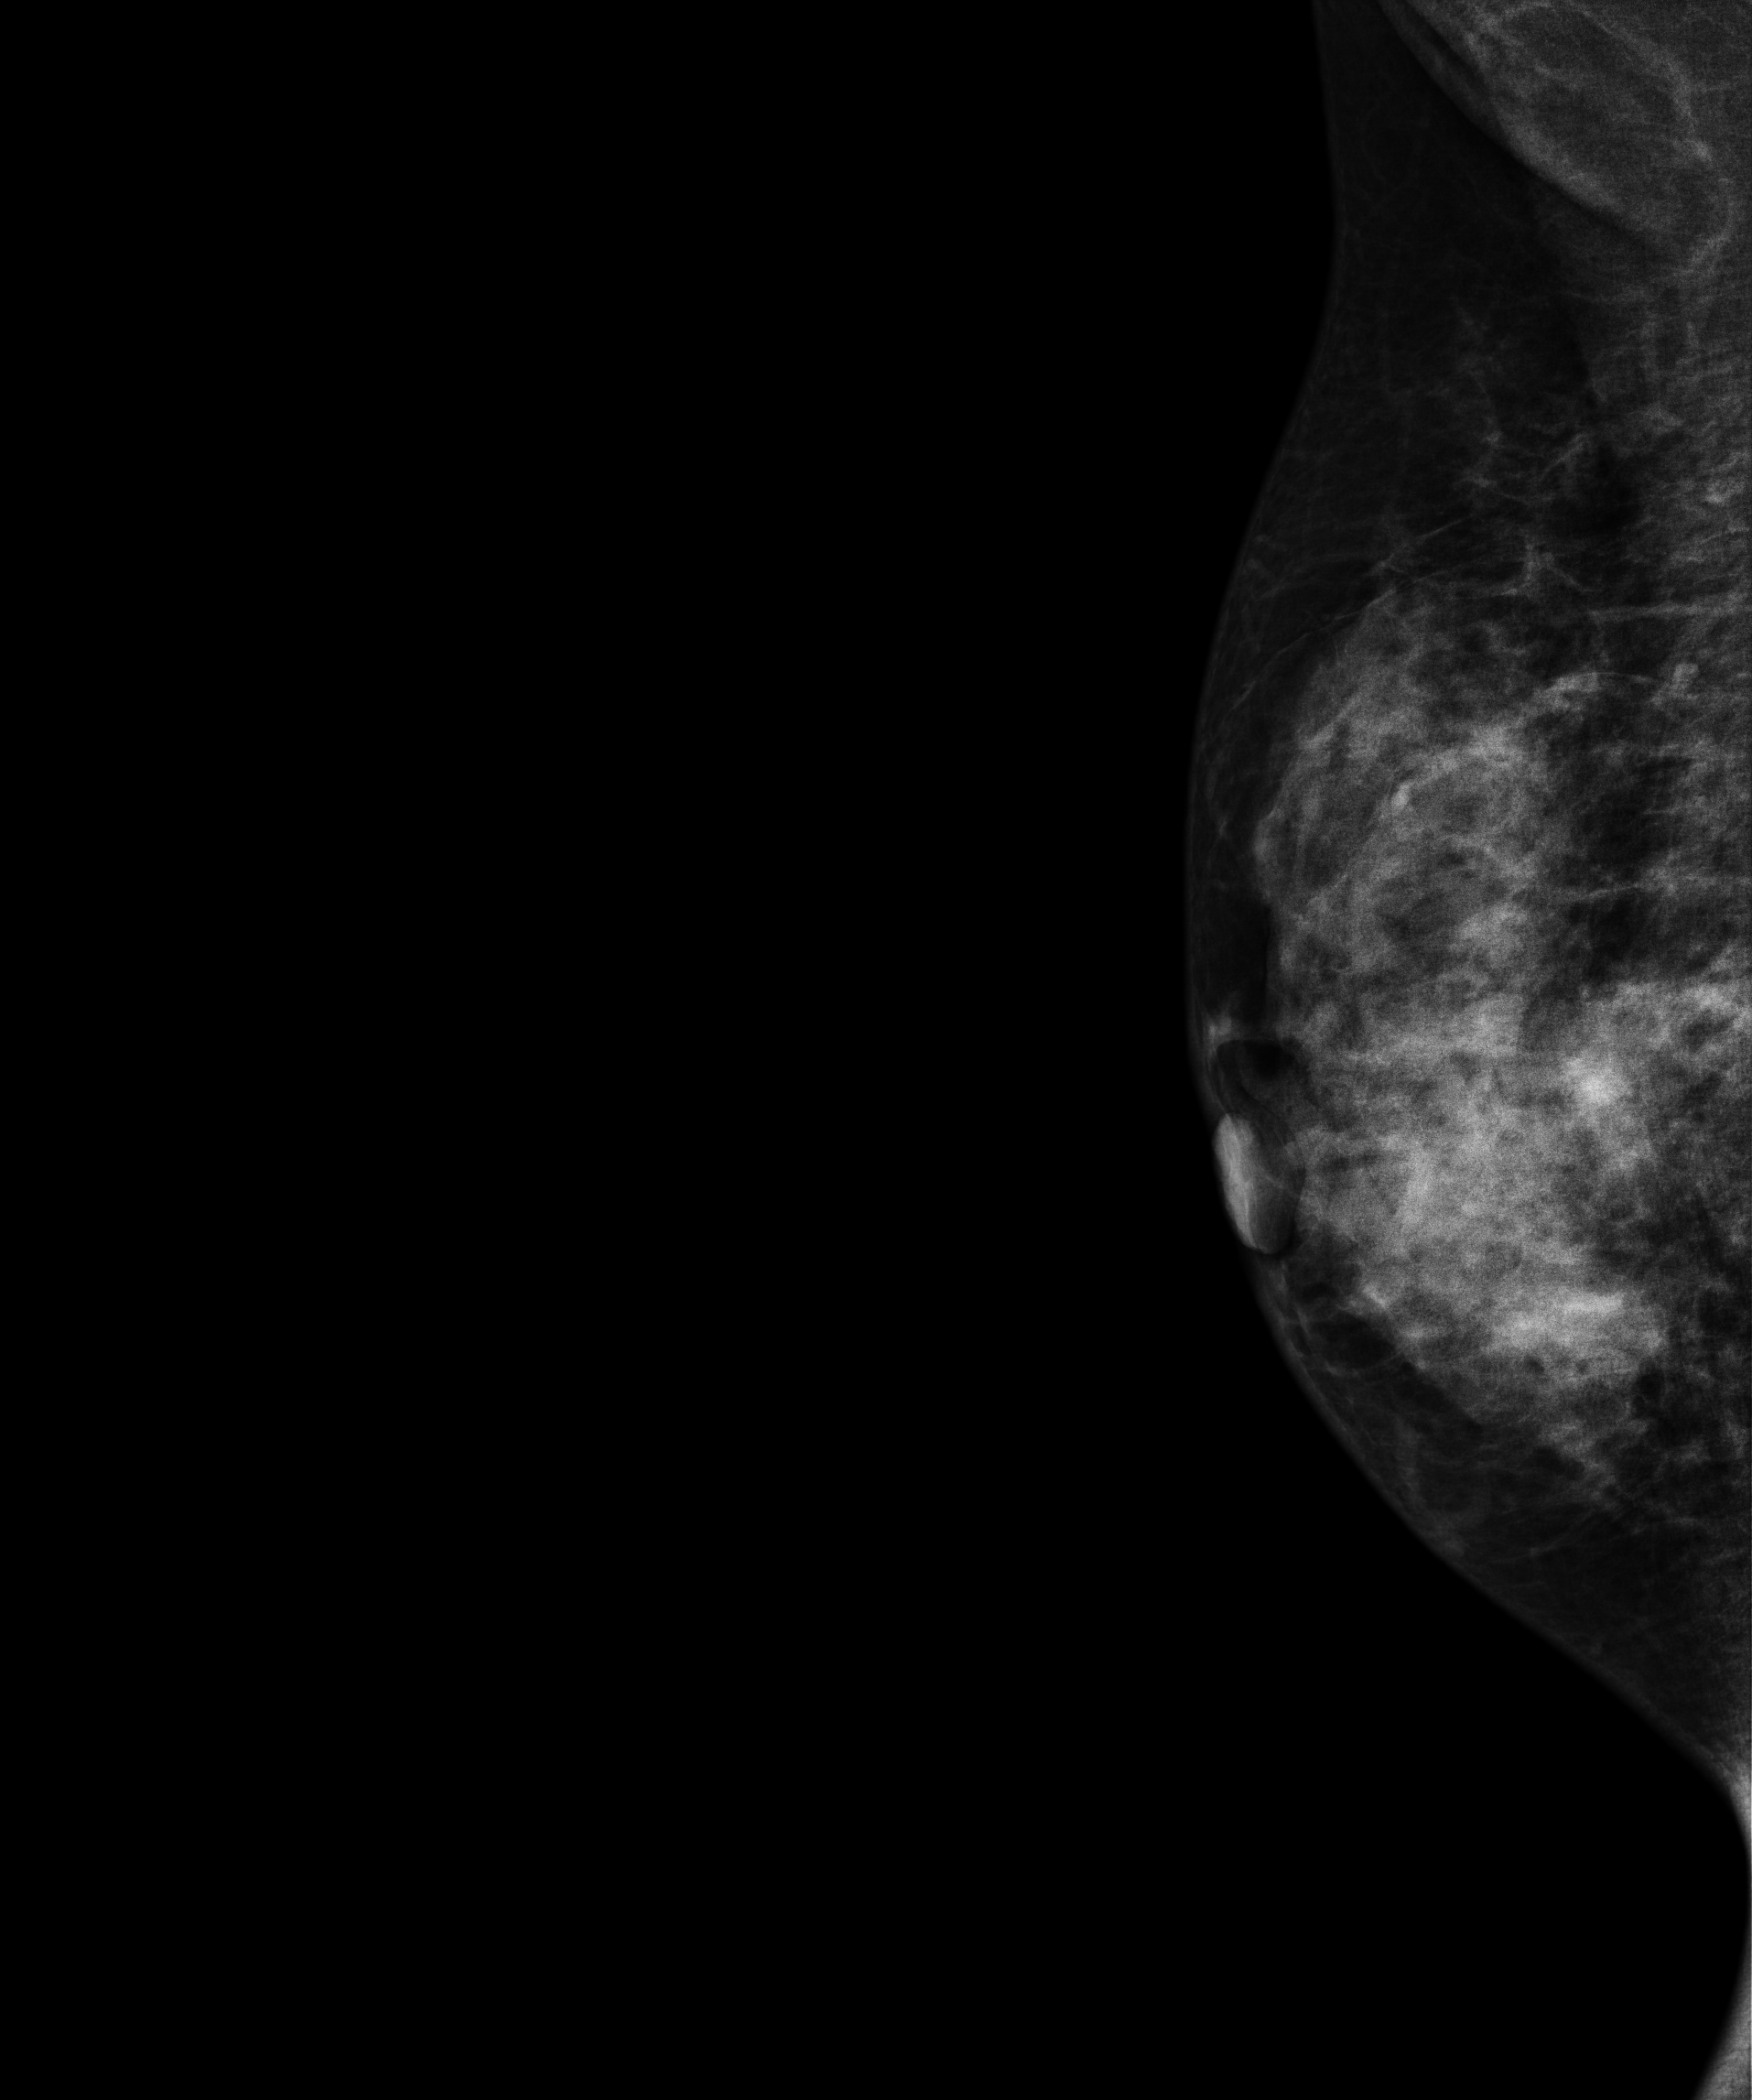
Right-breast mammogram, MLO. 31-year-old patient.
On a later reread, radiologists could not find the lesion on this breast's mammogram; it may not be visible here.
This breast has a mass, pathology-confirmed benign.